Mammogram — right CC. 60 y/o patient.
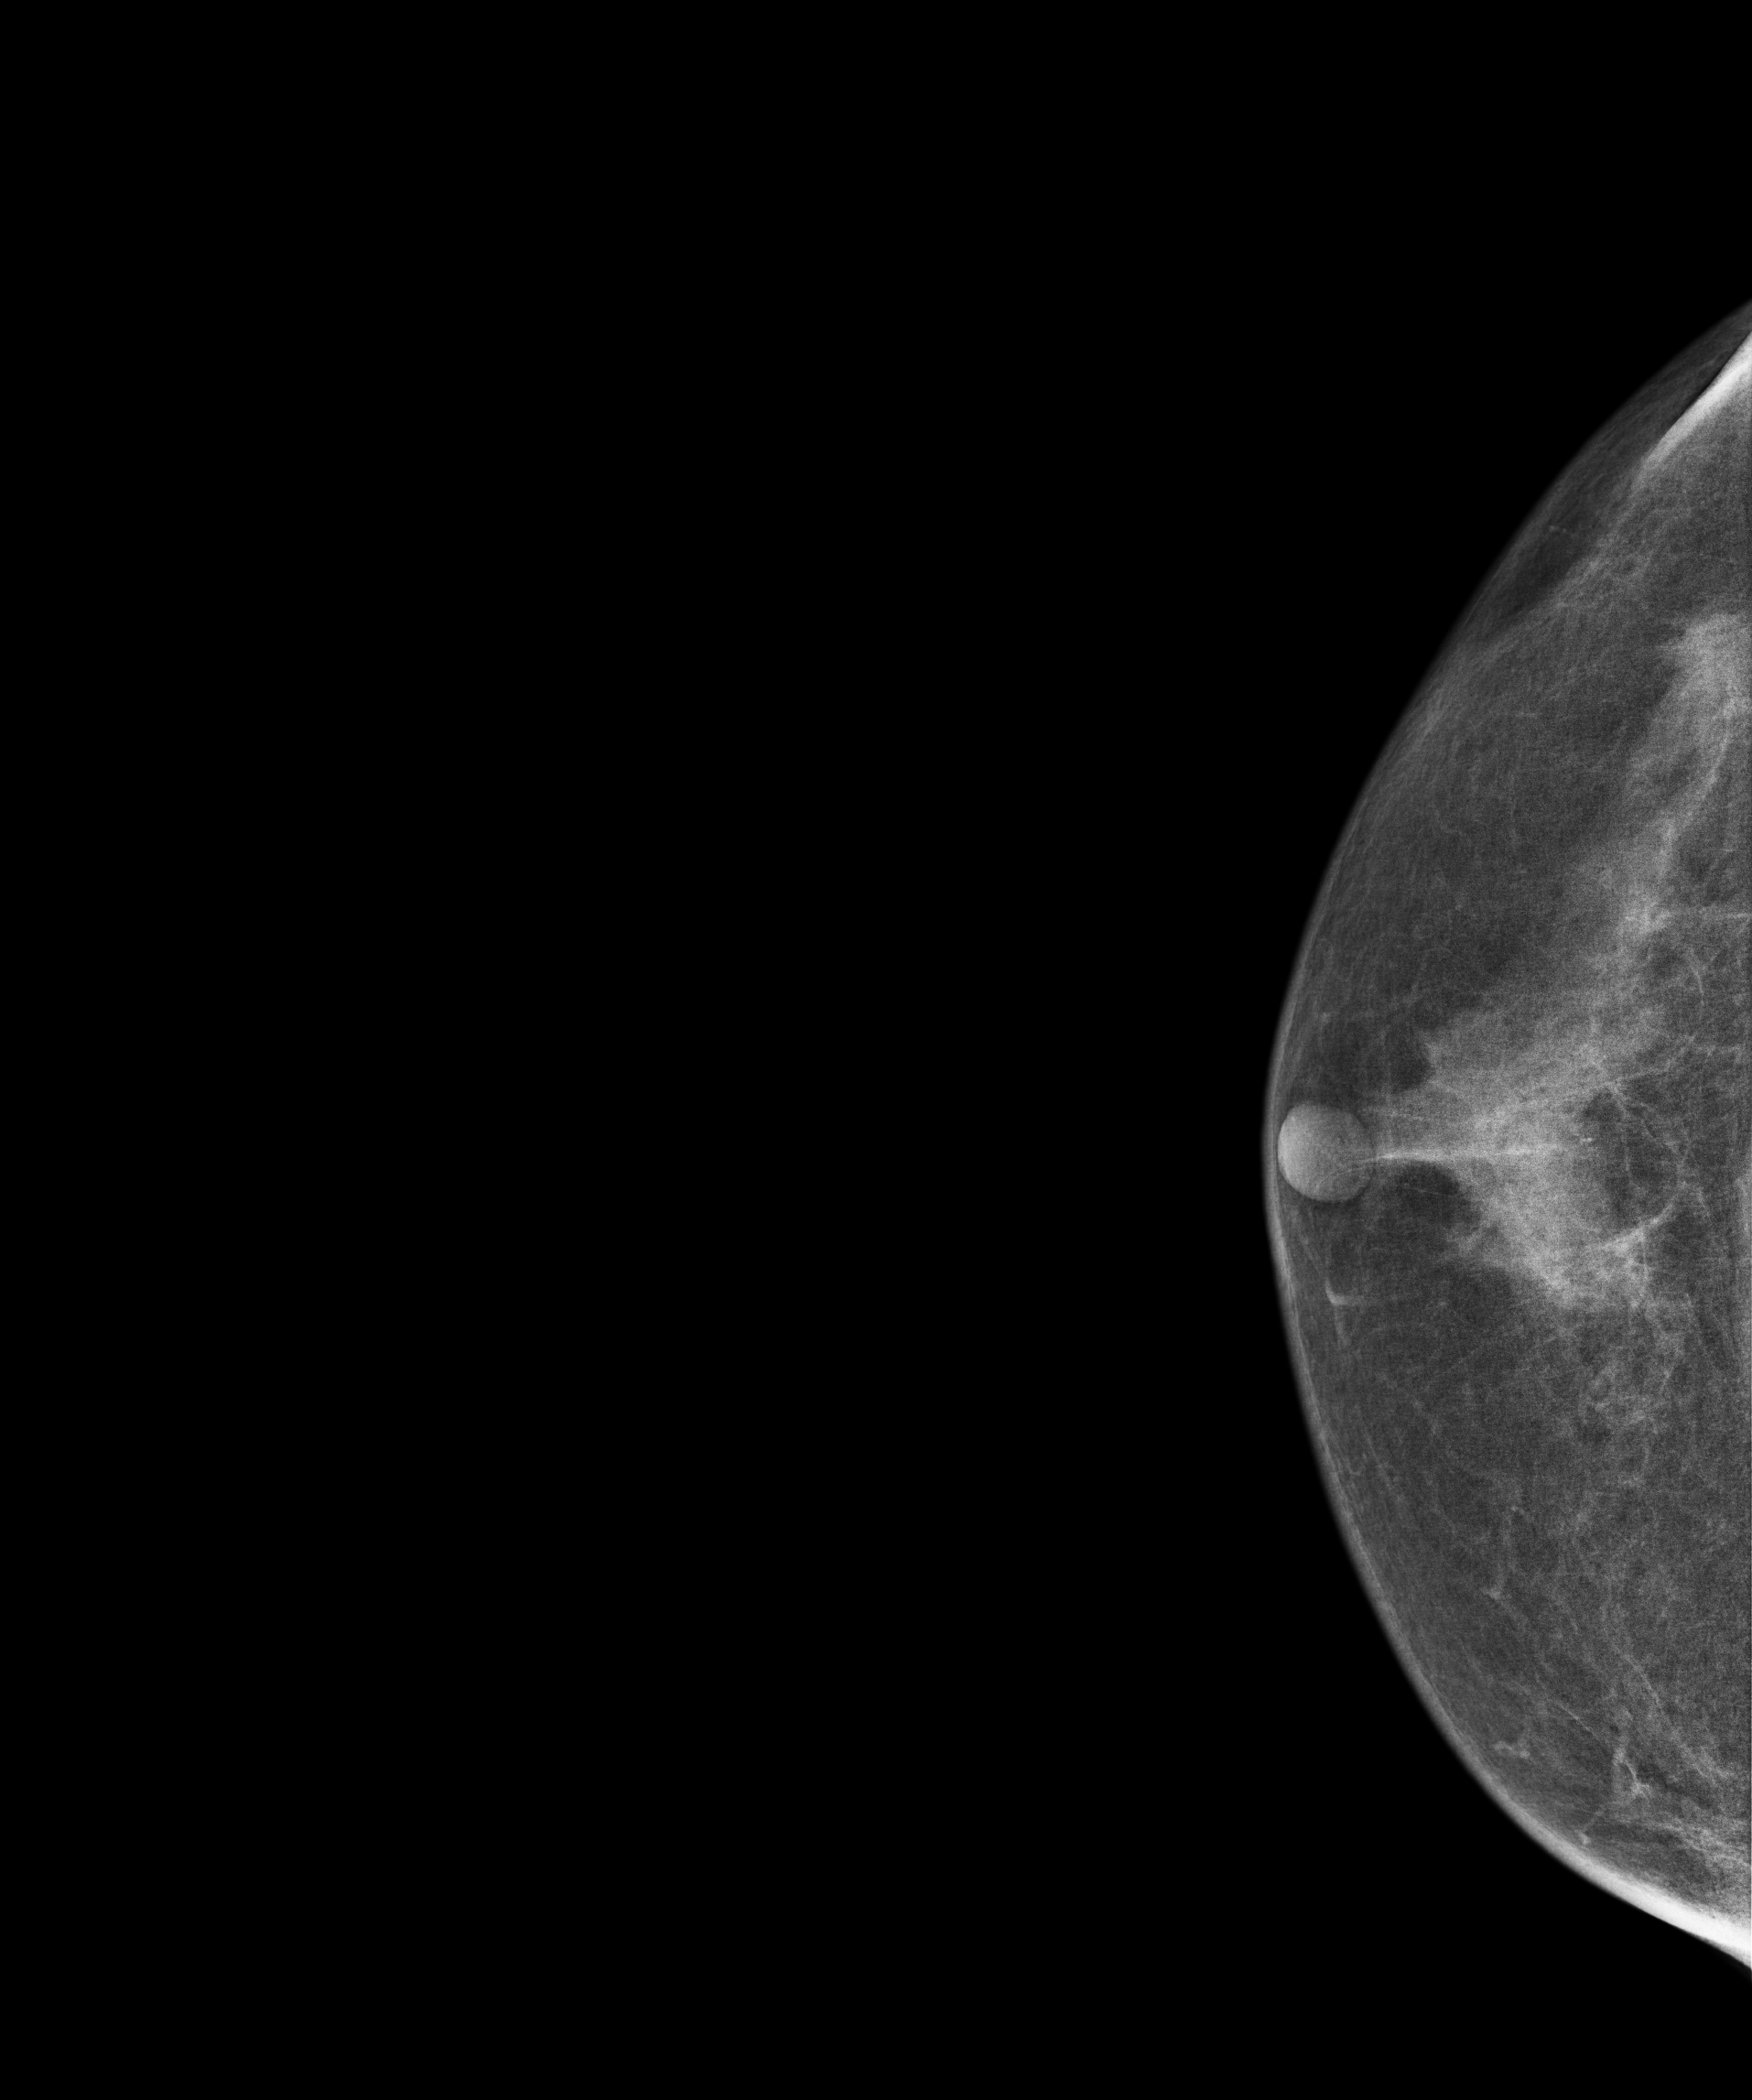
This breast has a mass, histologically confirmed malignant. Molecular subtype: luminal B.